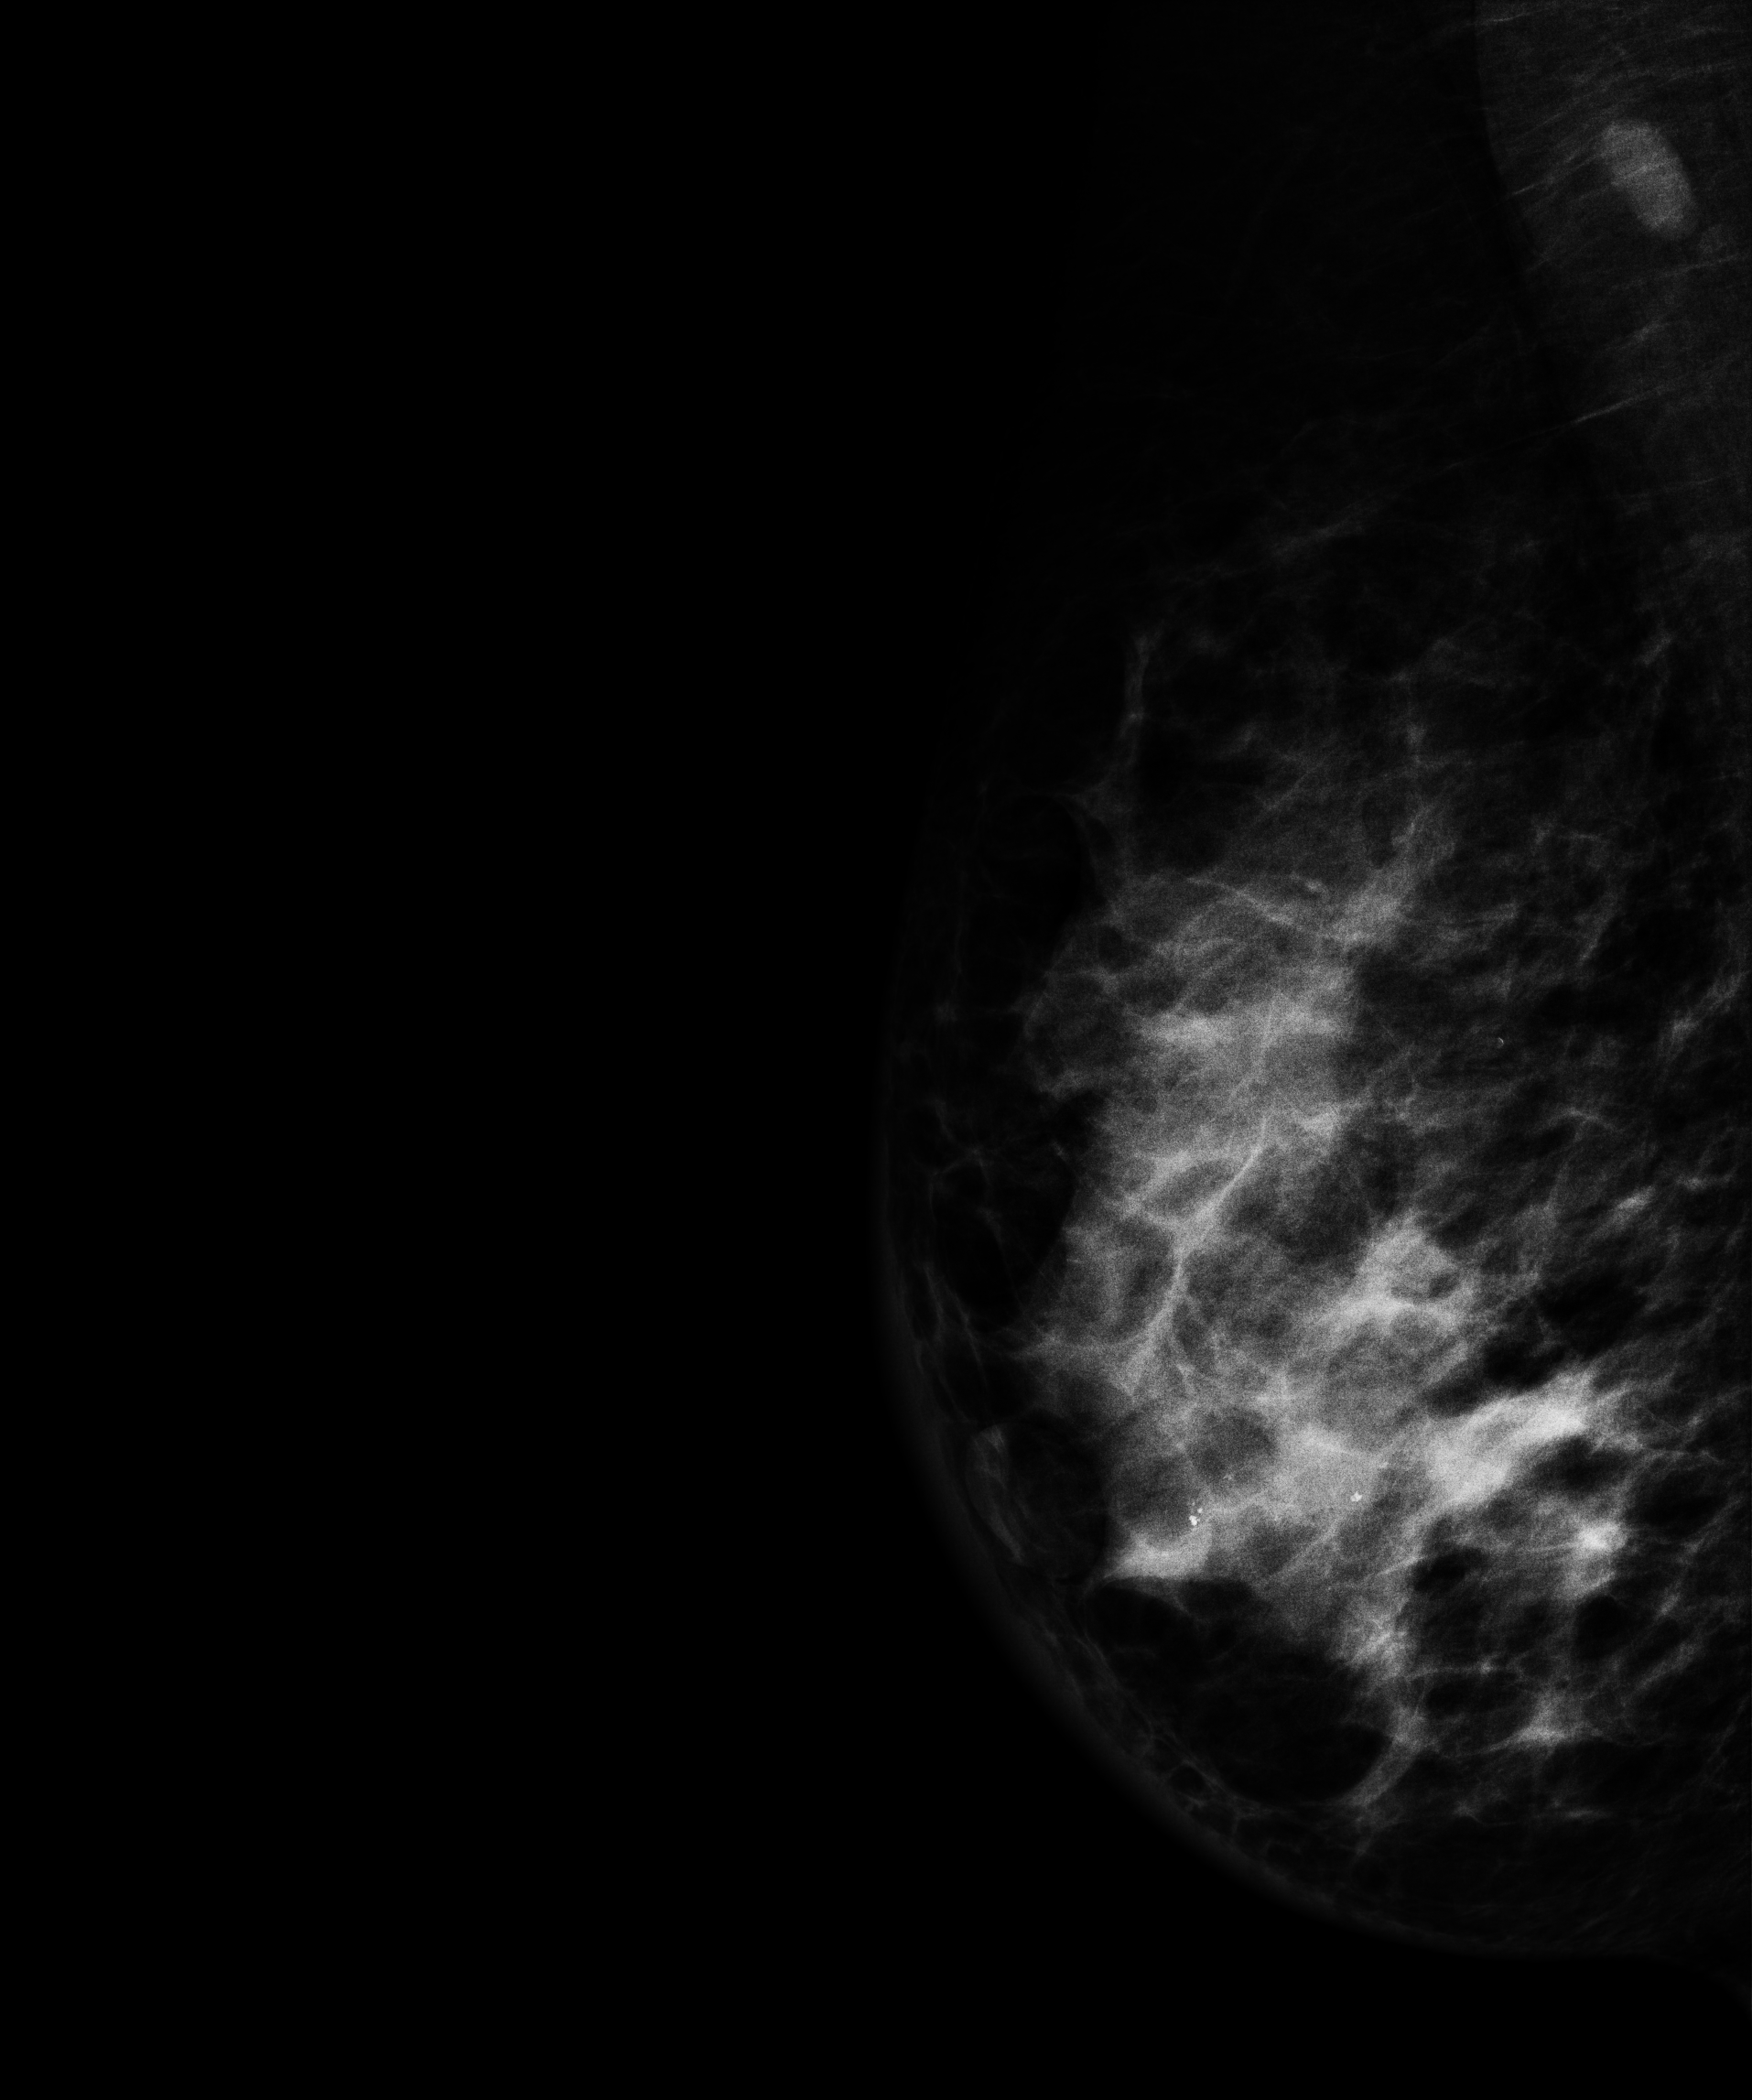
Digital mammography. Right breast, MLO projection. 50-year-old patient.
This breast has a mass and calcifications, pathology-confirmed malignant. Molecular subtype: HER2-enriched.